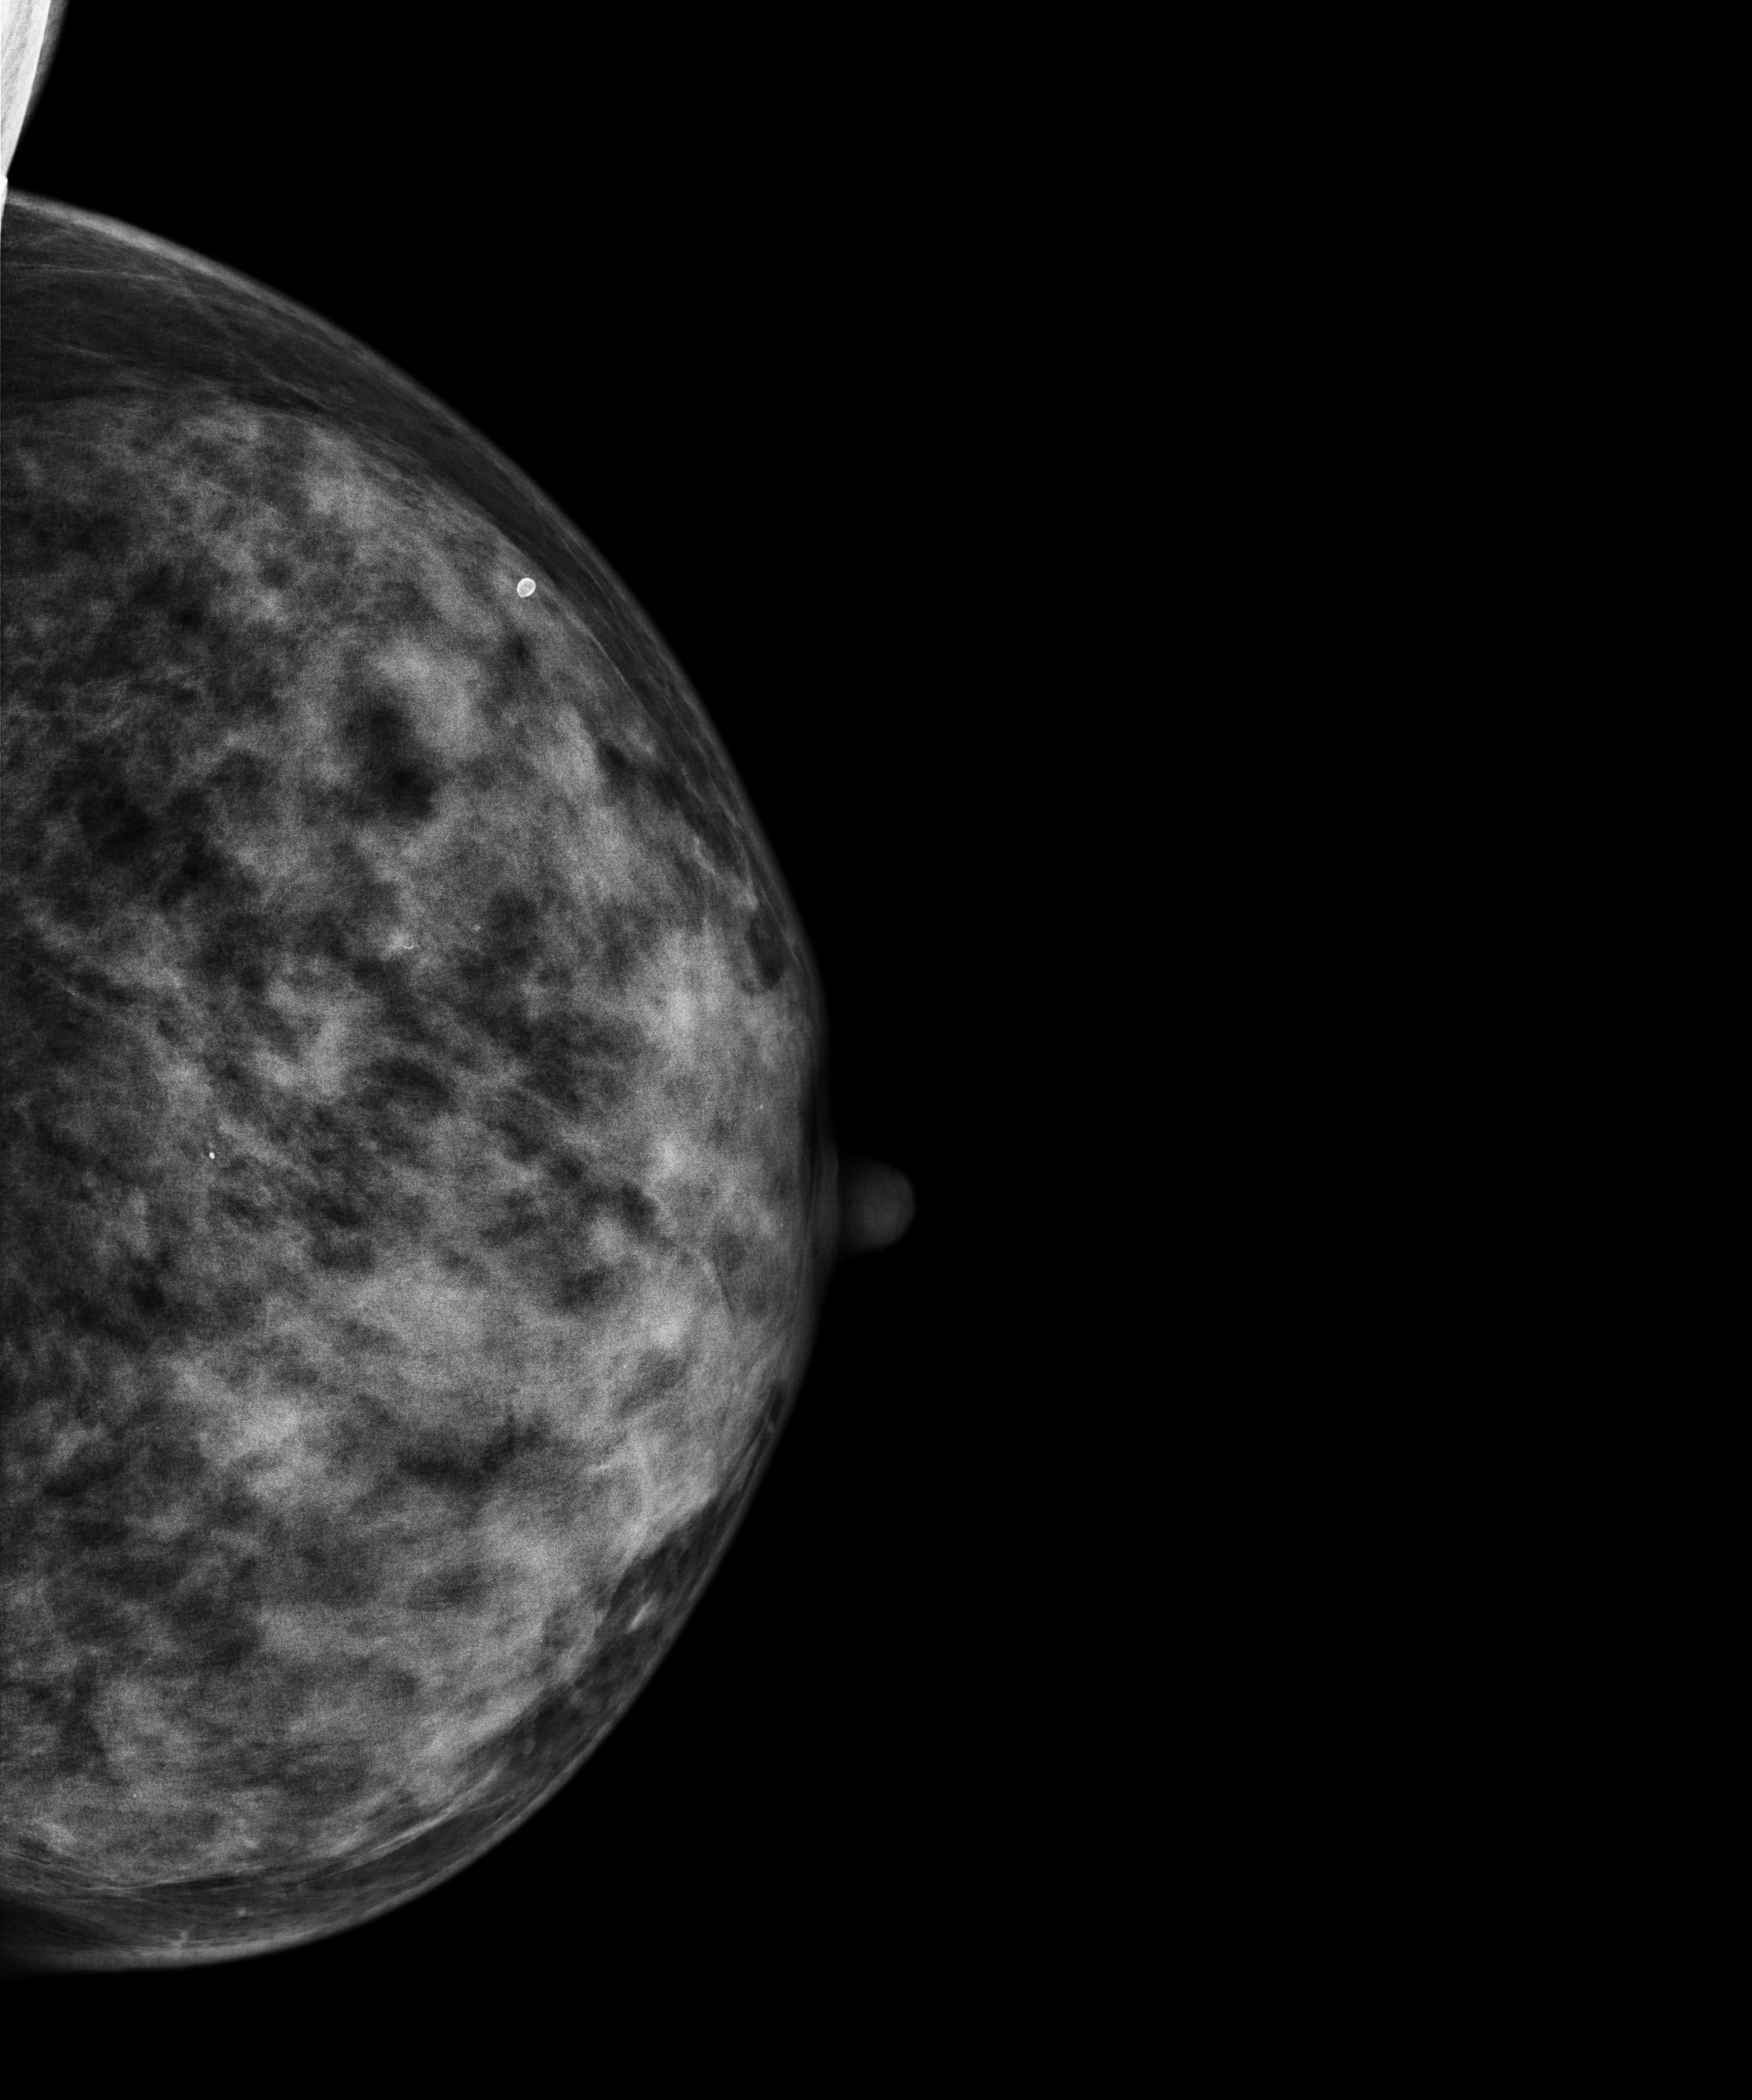
CC mammogram of the left breast. 46 y/o patient.
This breast has a mass, histologically confirmed malignant. Molecular subtype: HER2-enriched.